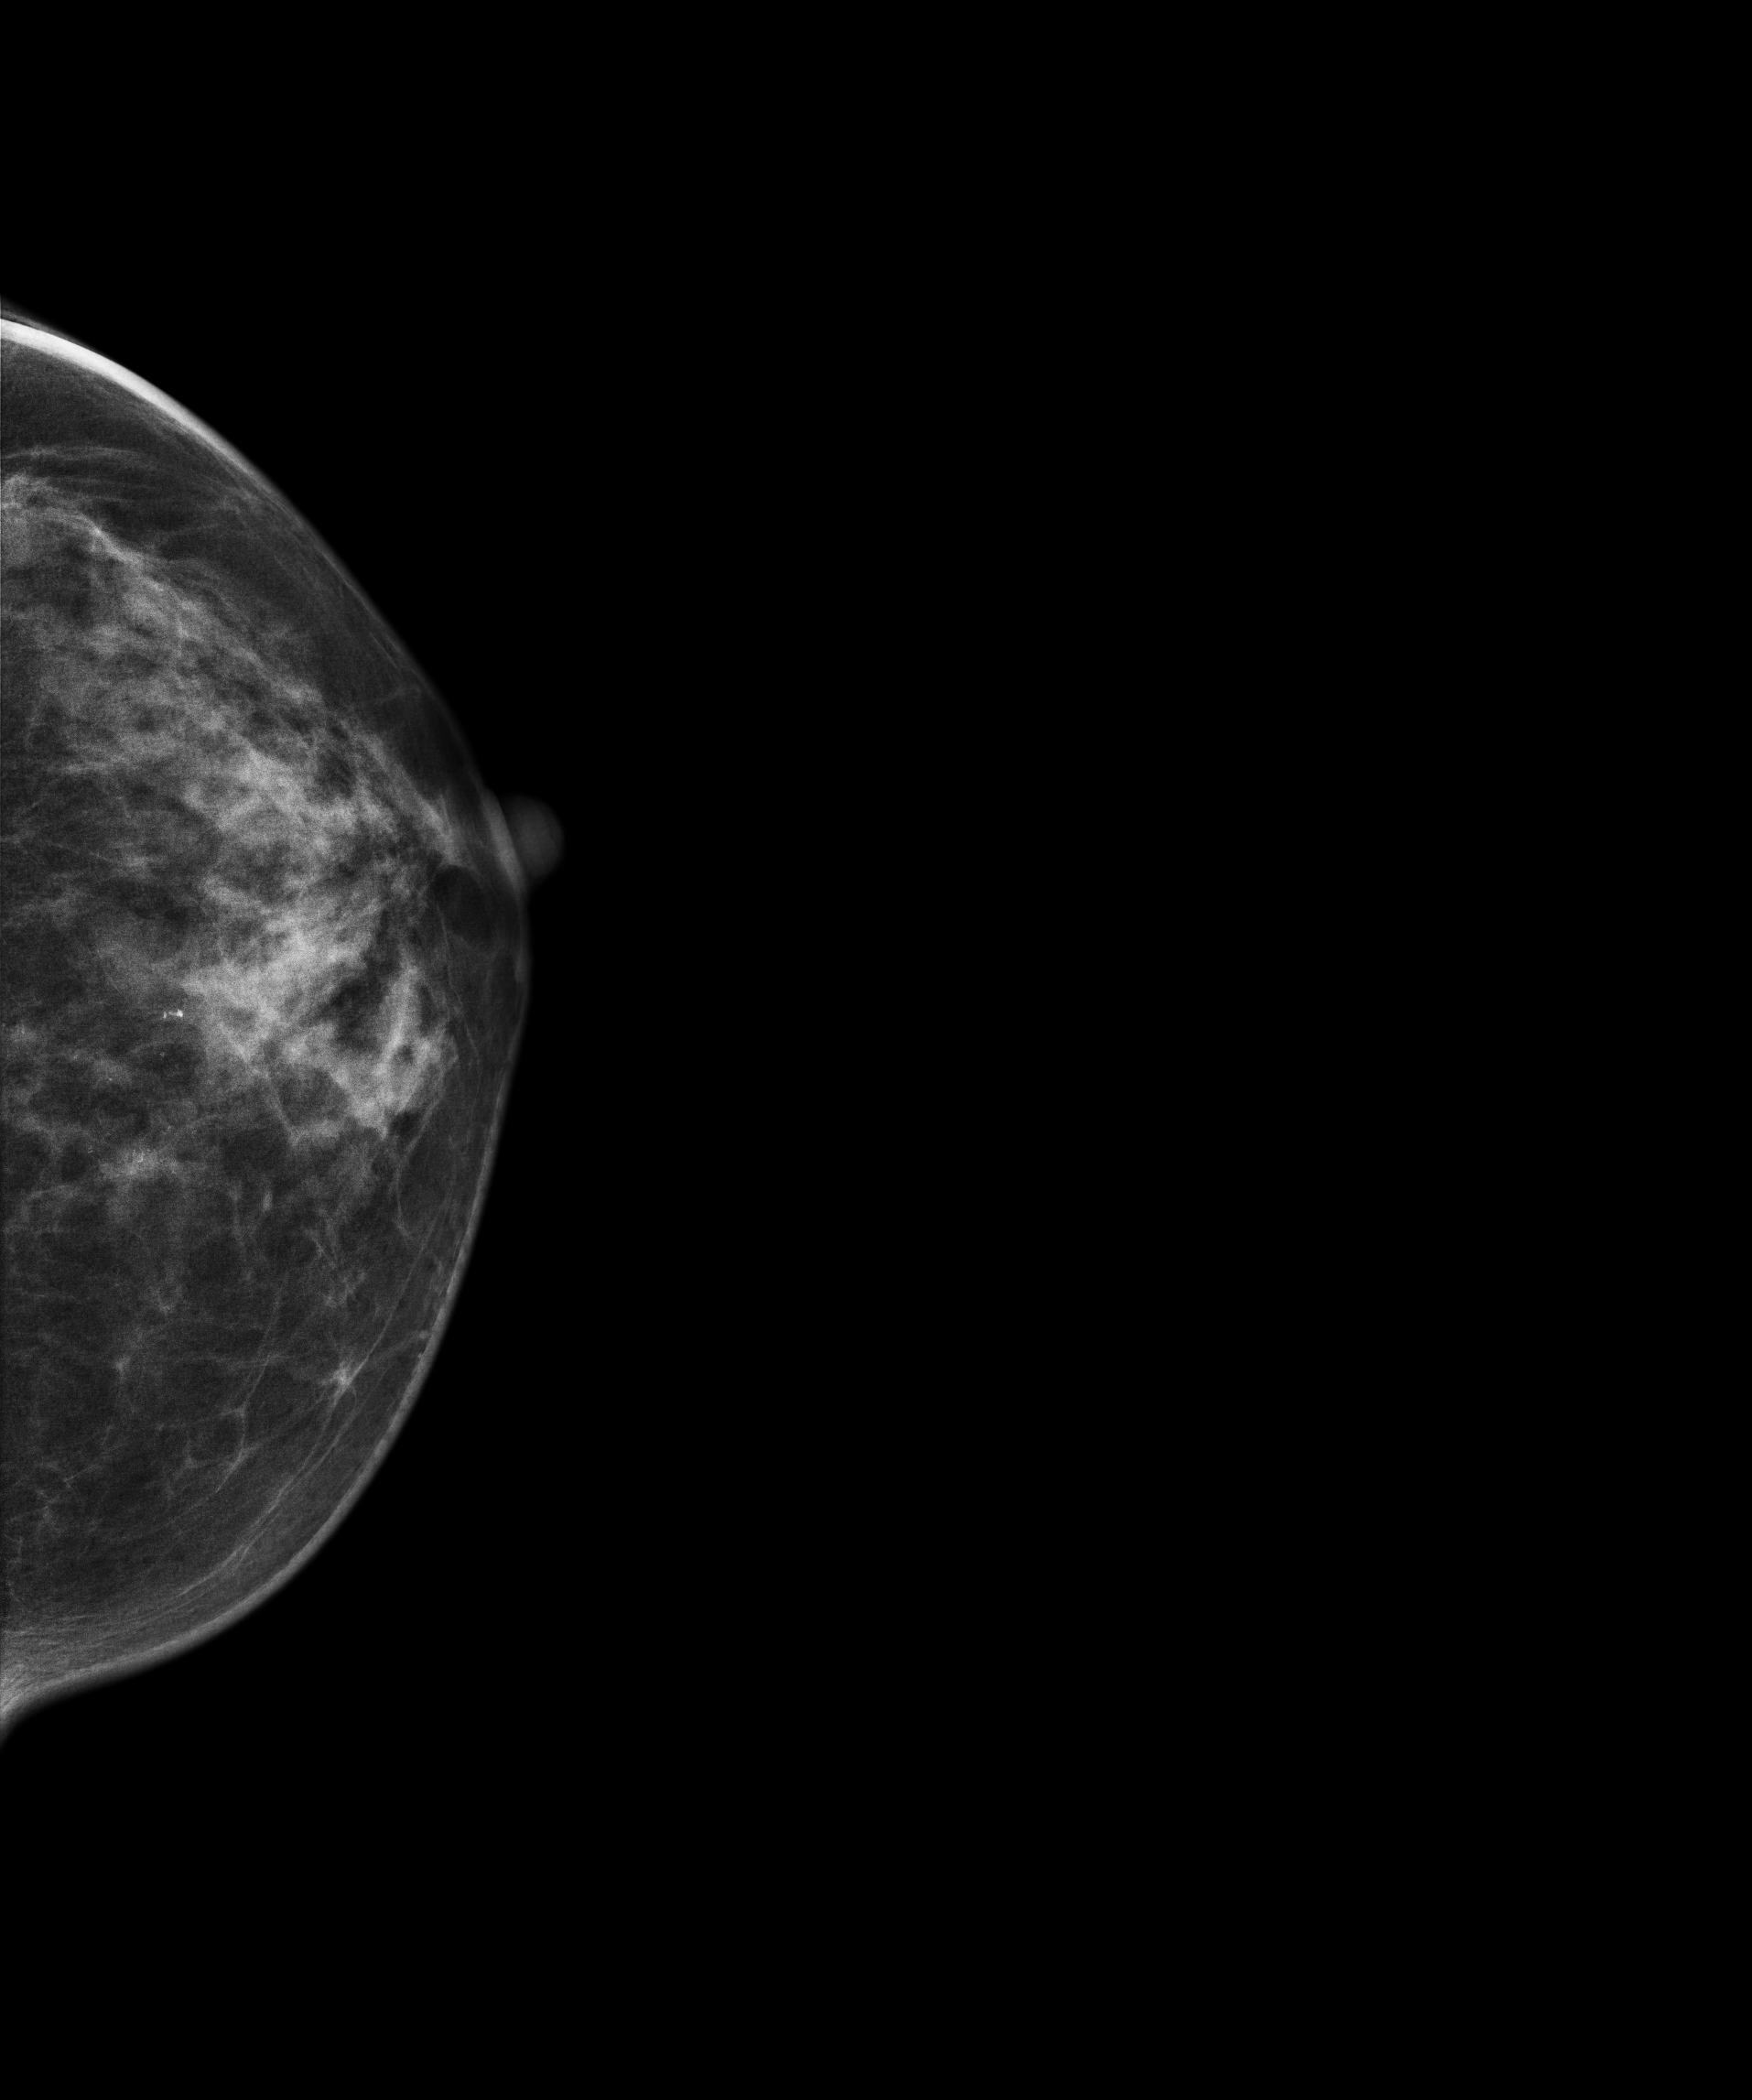
Mammogram — left cranio-caudal. Patient age 50.
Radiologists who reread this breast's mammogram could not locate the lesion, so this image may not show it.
This breast has calcifications, pathology-confirmed malignant. Molecular subtype: triple-negative.